Mammogram — left MLO. Patient age 46.
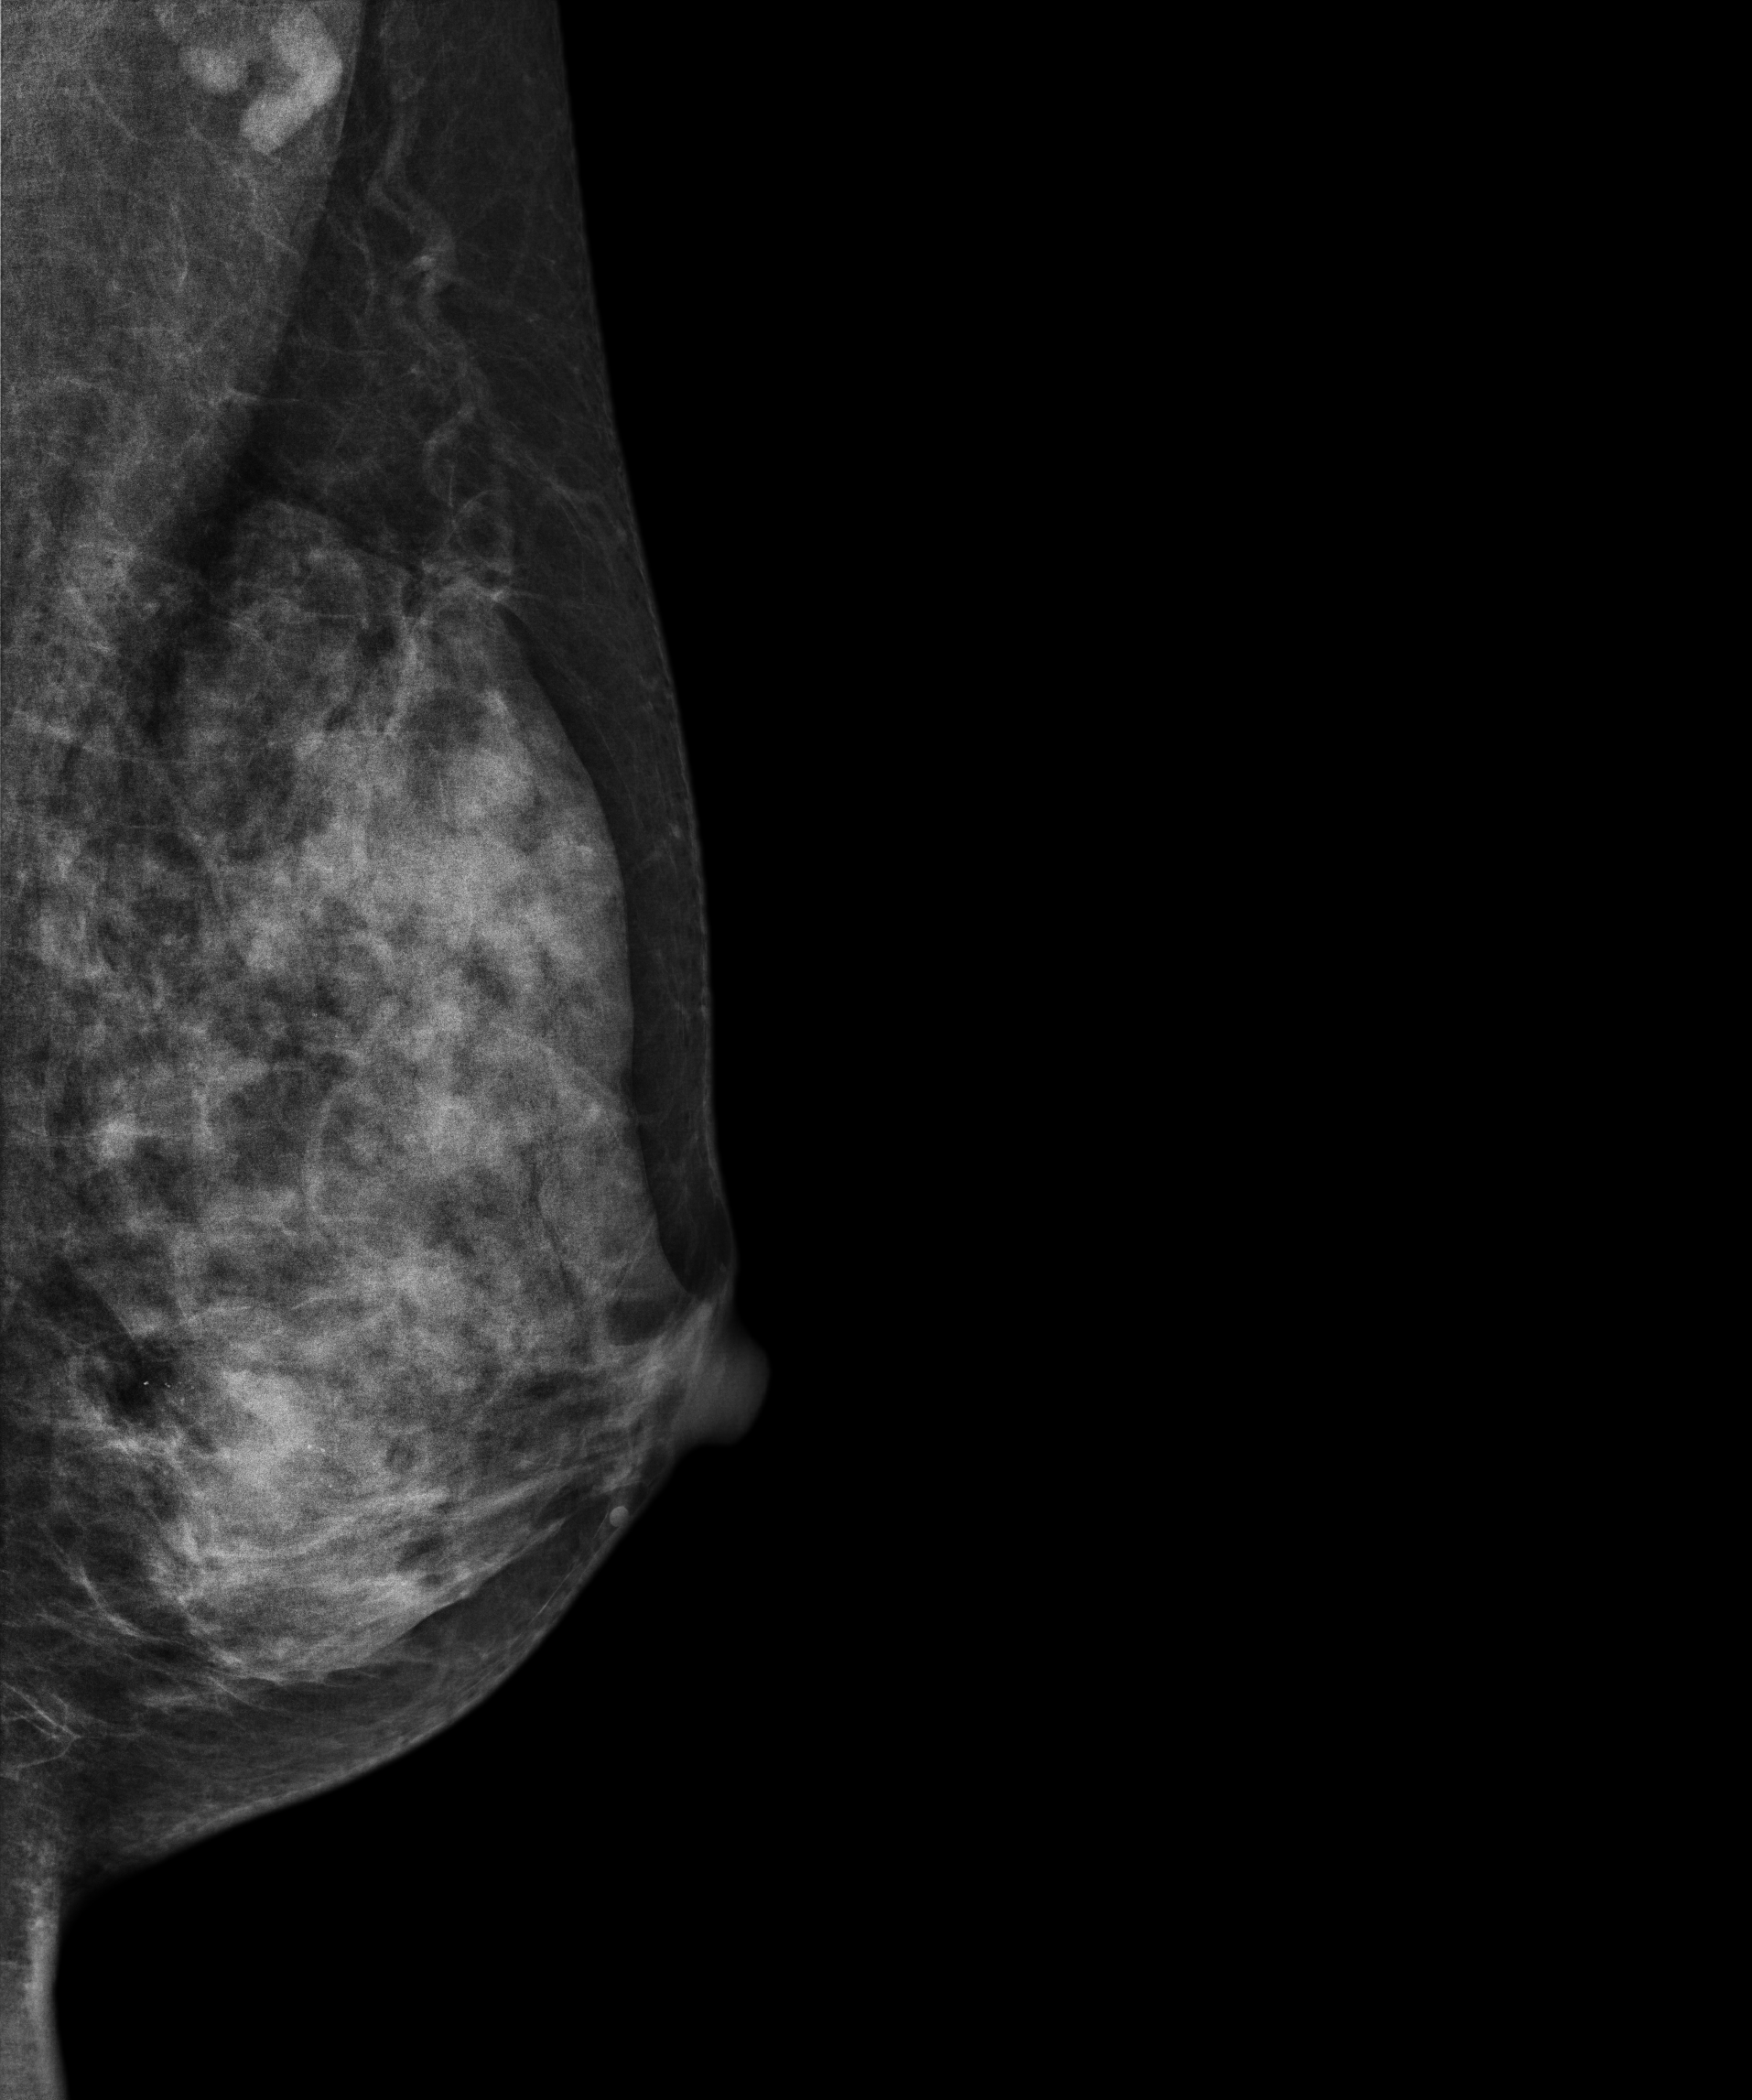
This breast has calcifications, biopsy-proven malignant. Molecular subtype: HER2-enriched.